Mammogram — right cranio-caudal. Patient age 51.
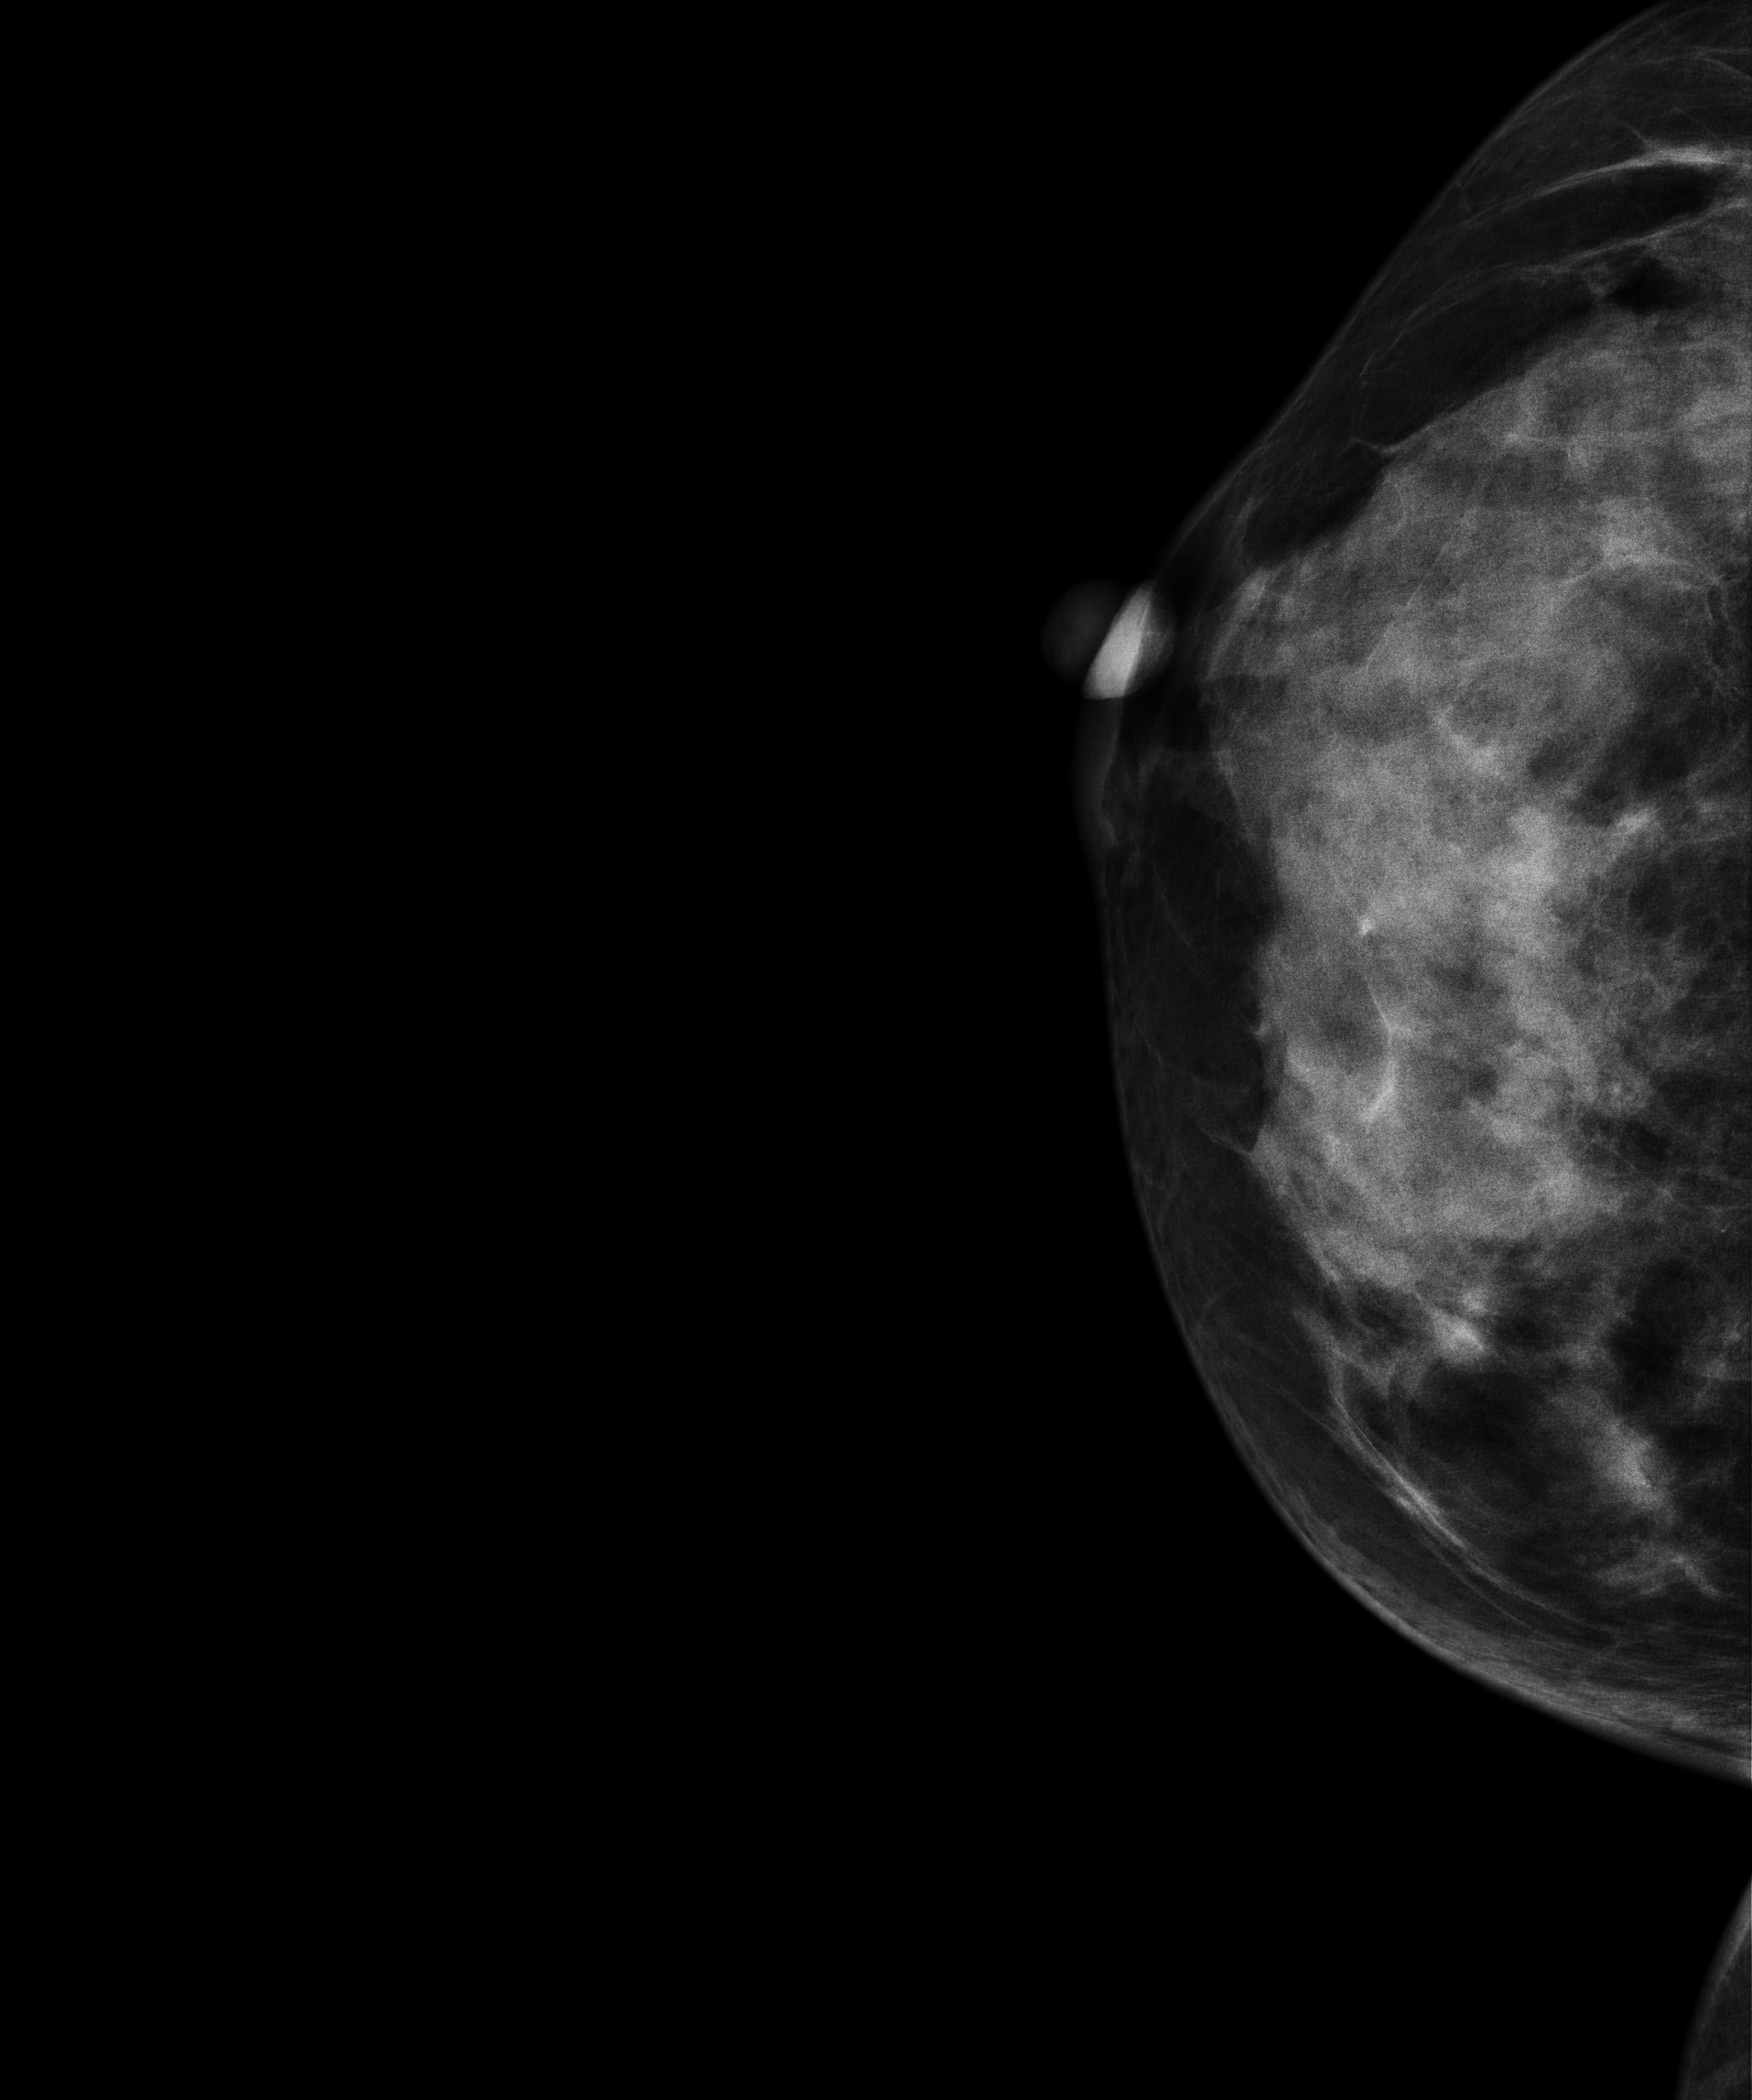
This breast has a mass, pathology-confirmed malignant.